Mammogram — left MLO. 36 y/o patient.
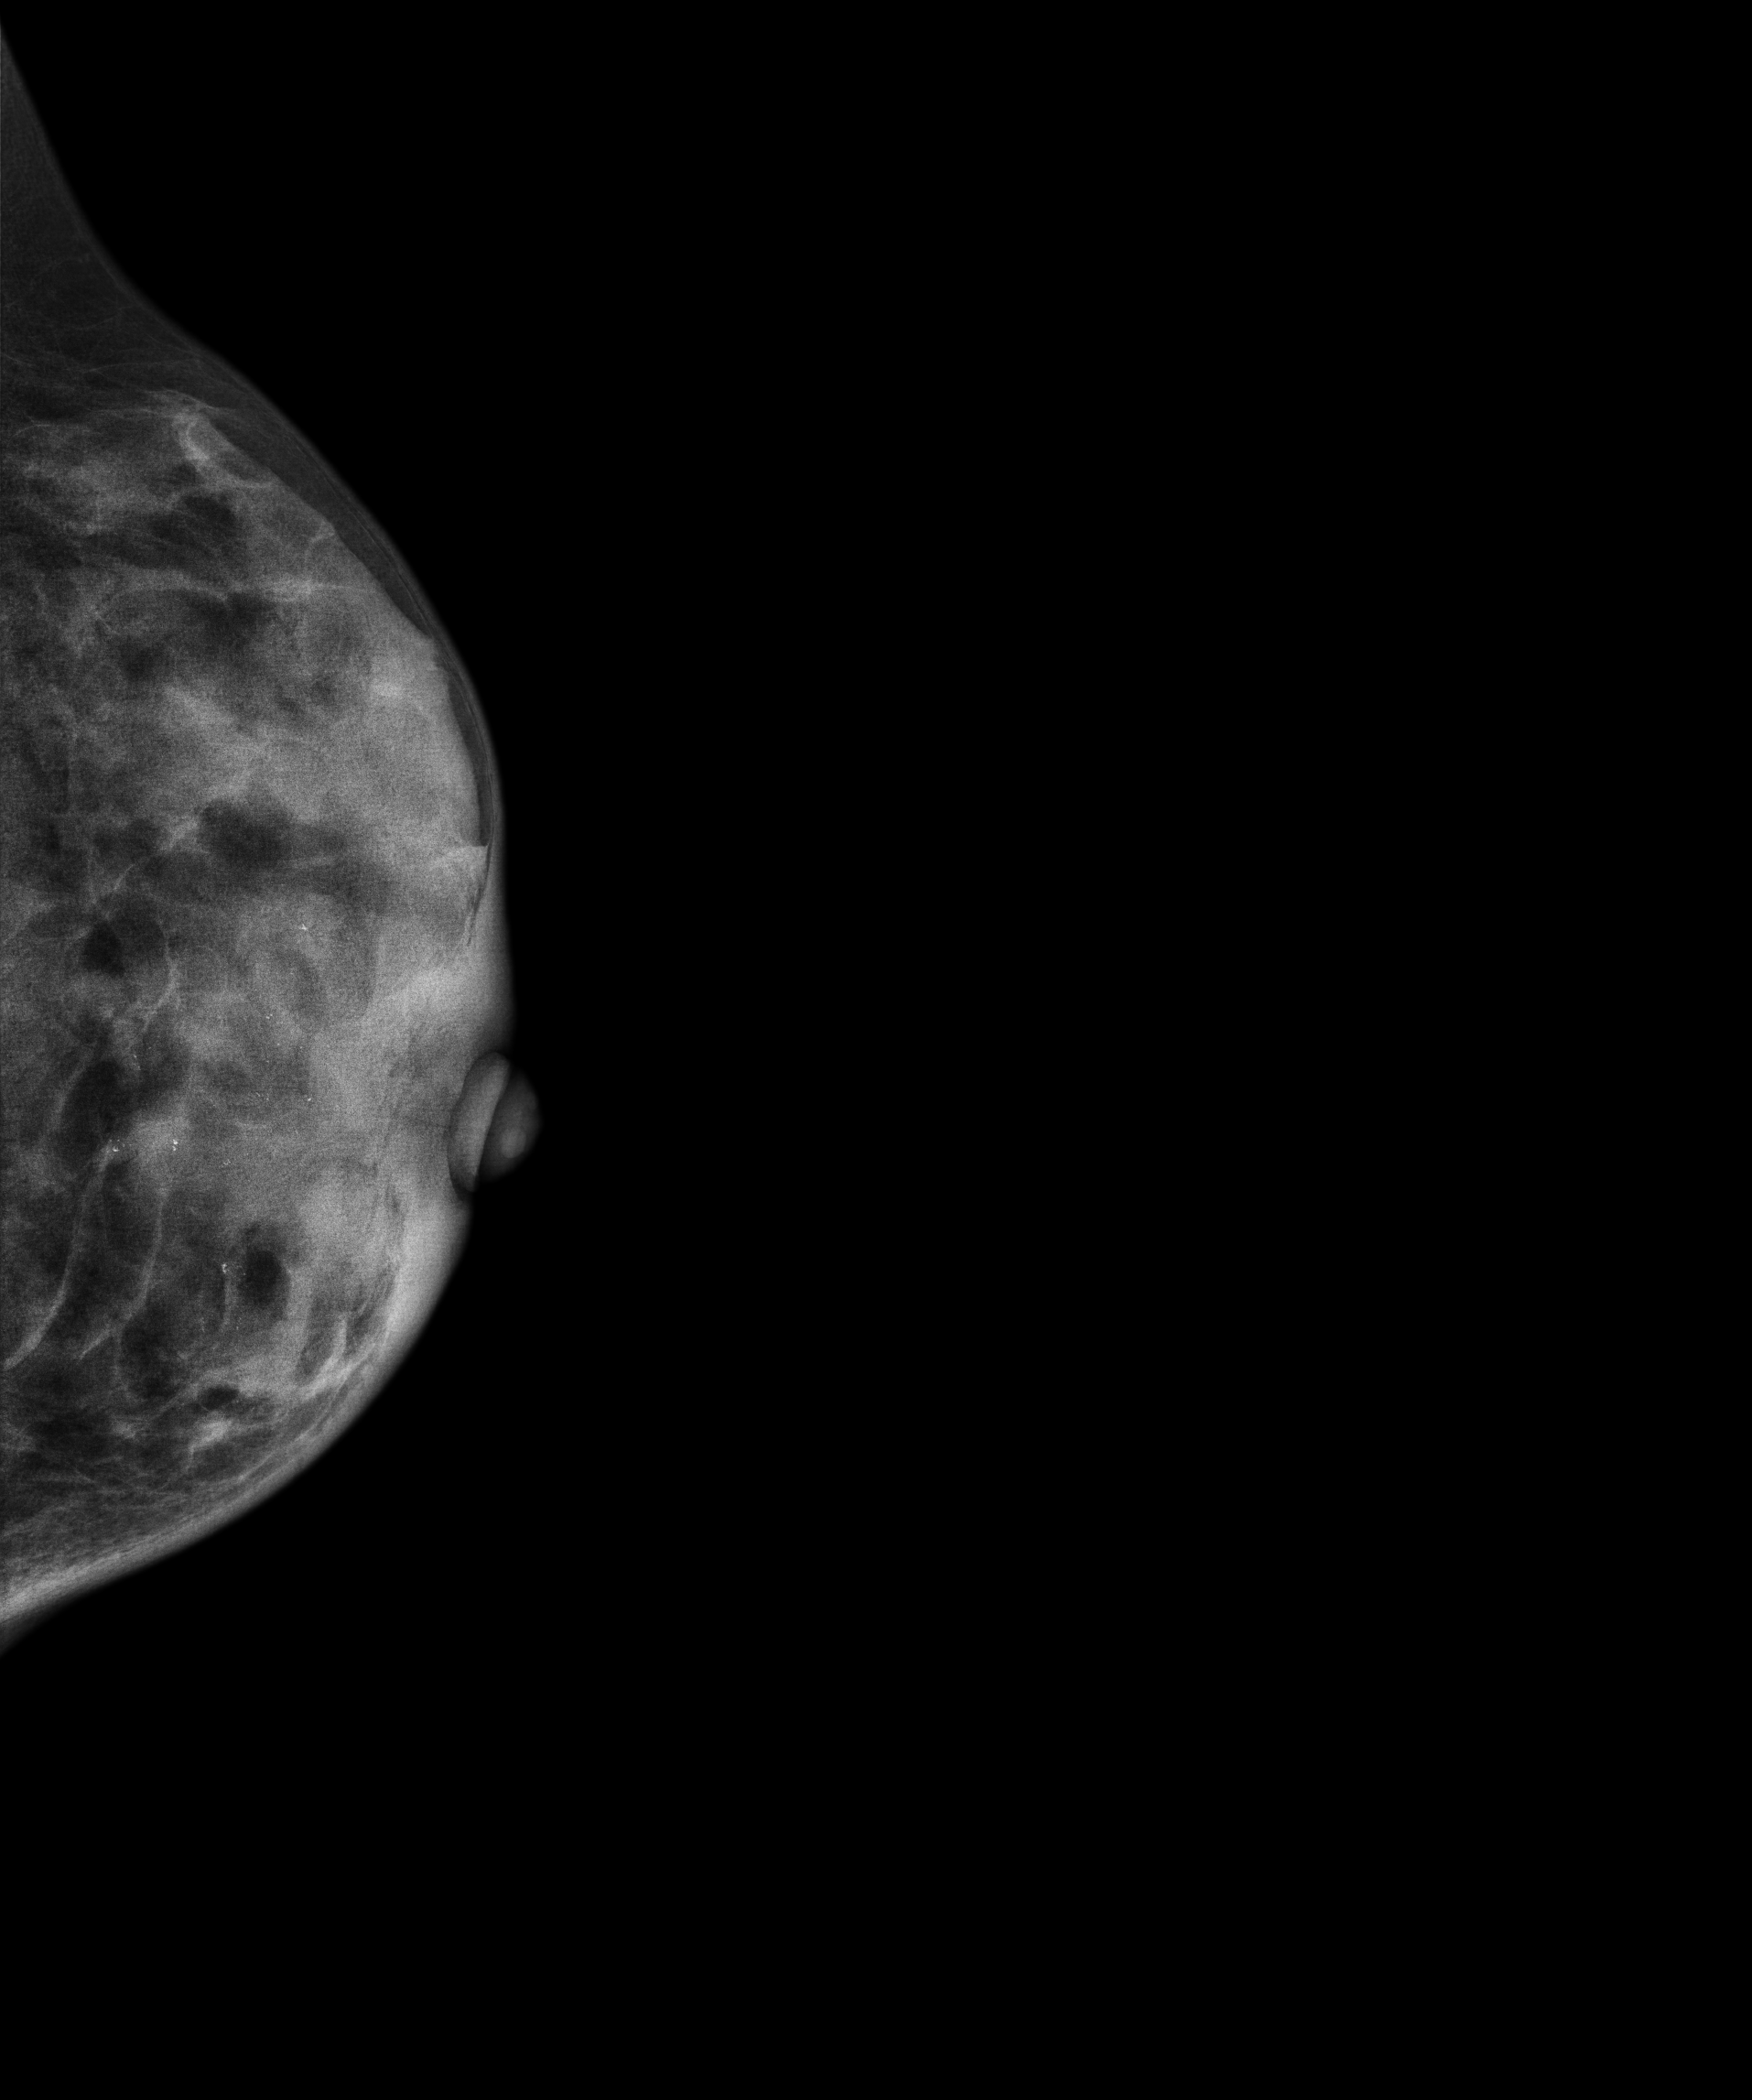
This breast has a mass and calcifications, pathology-confirmed malignant.